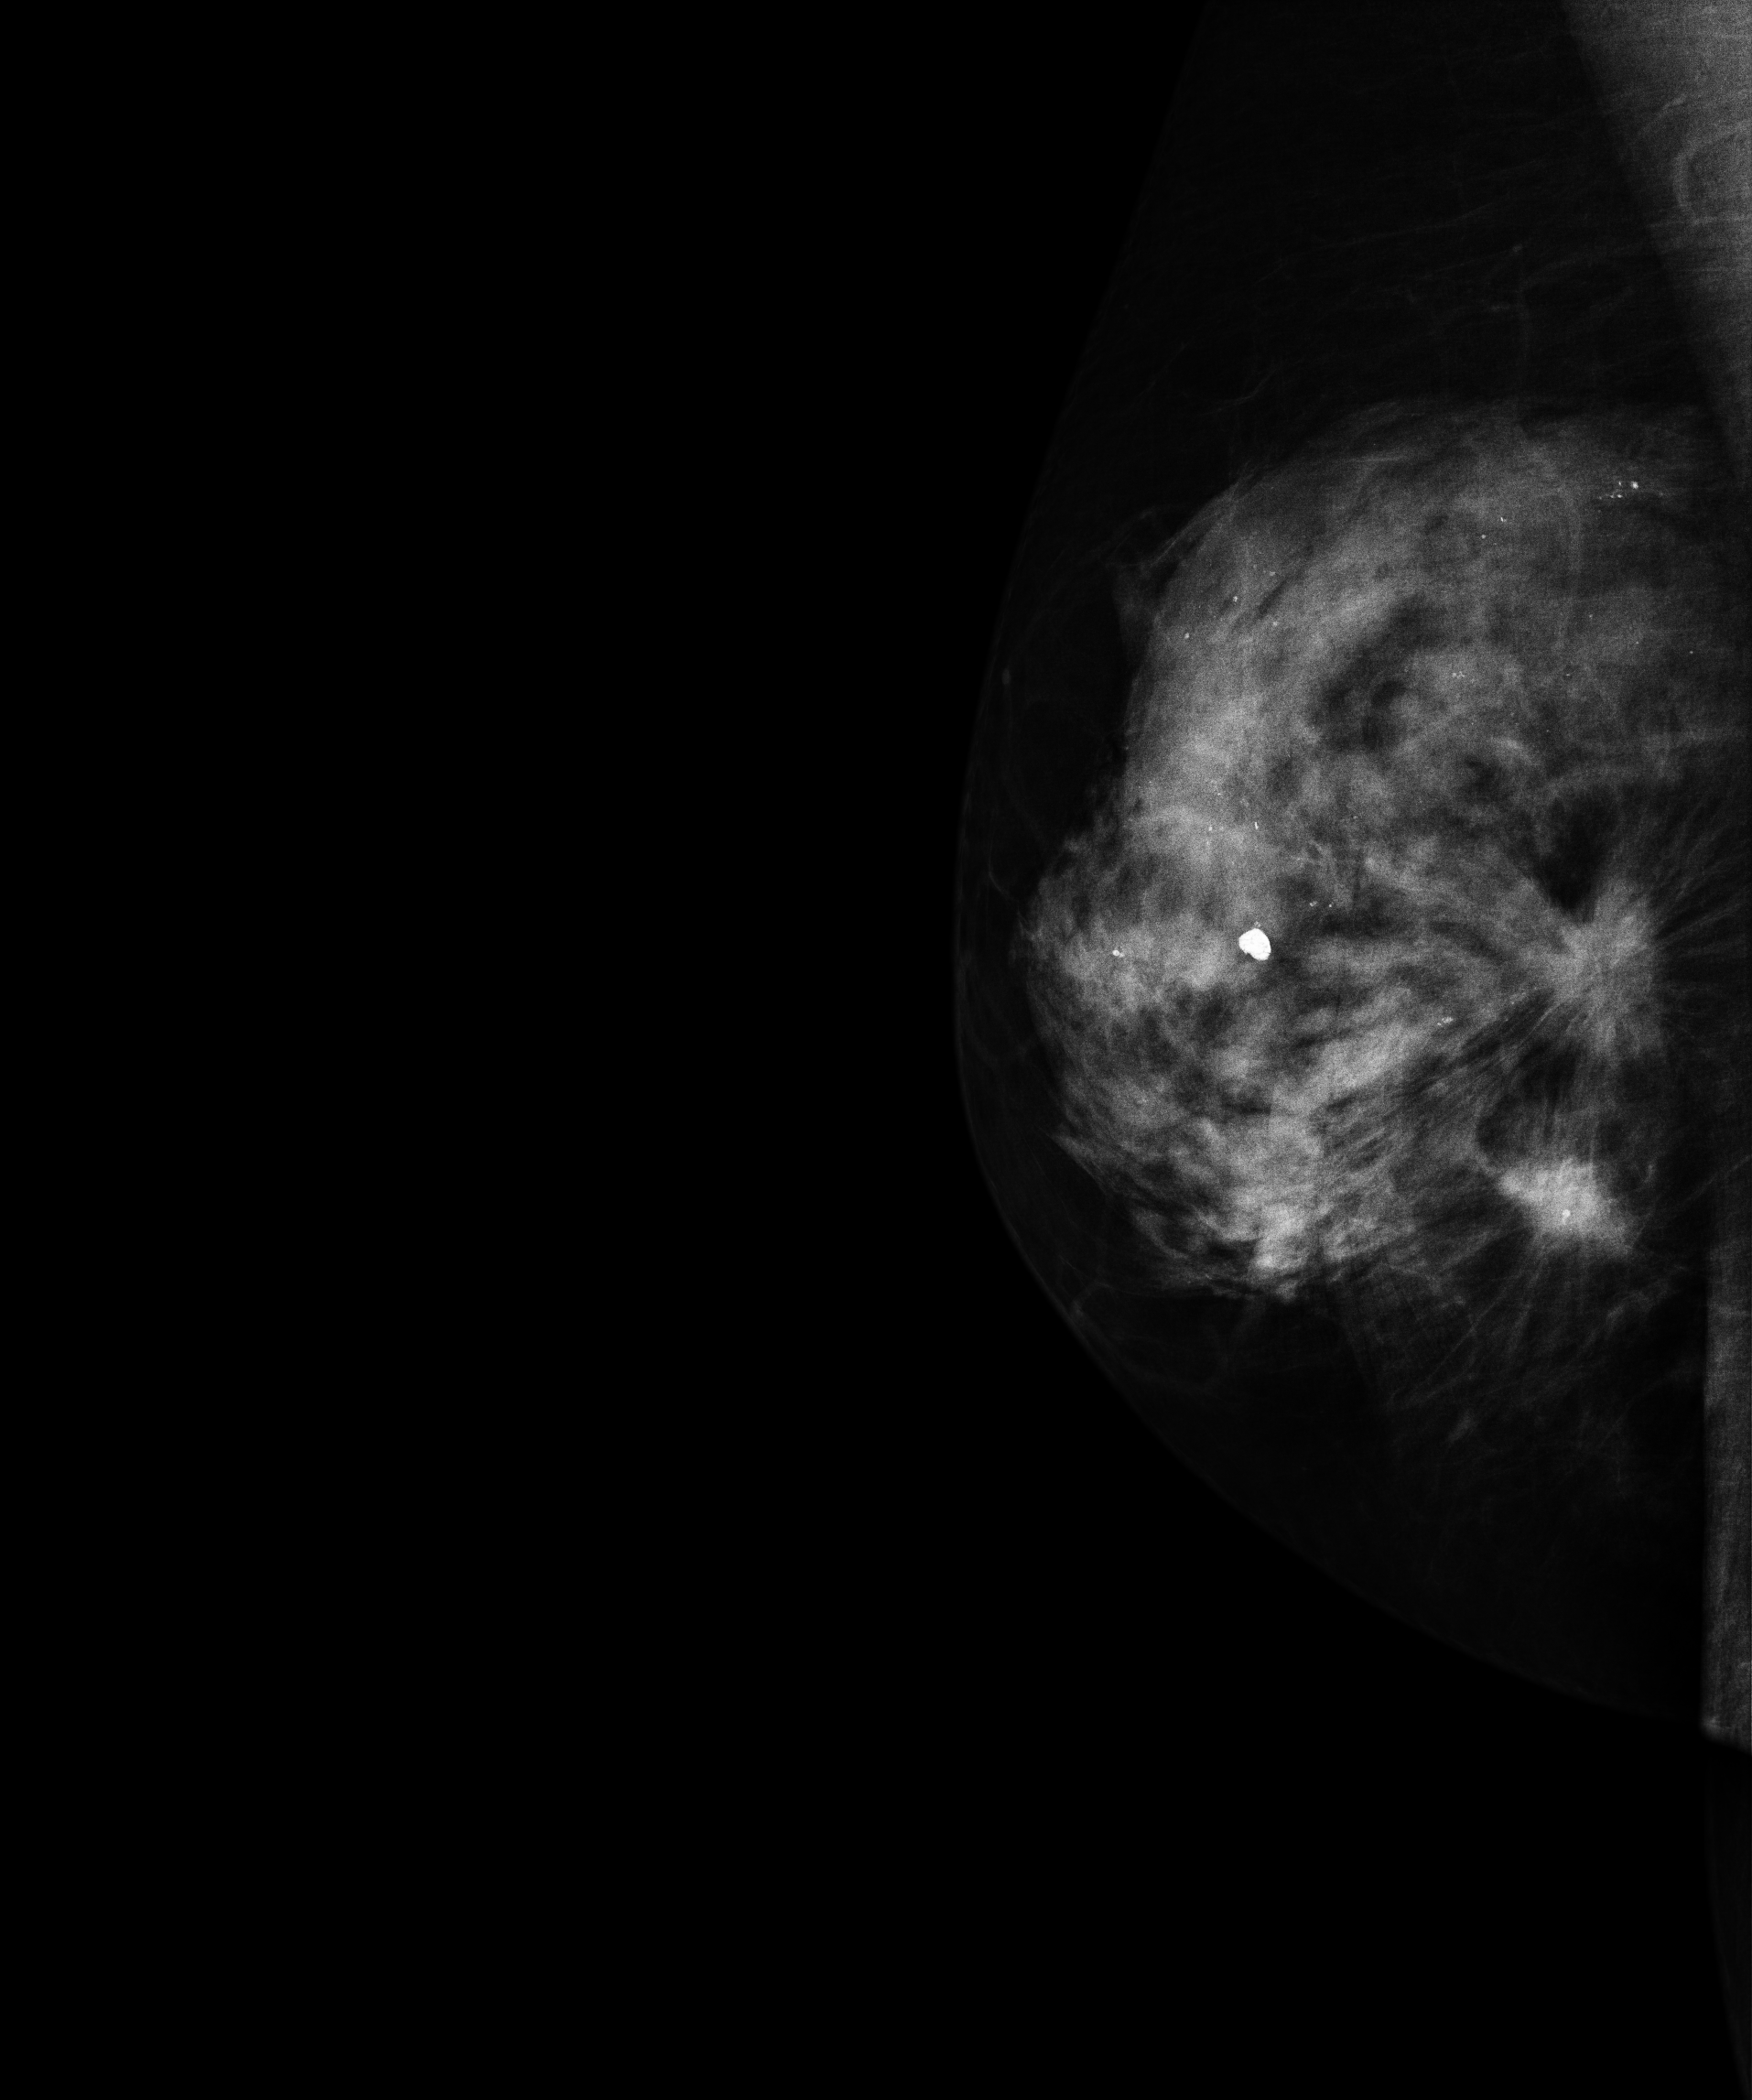
Mammogram, right breast, MLO view. Patient age 48.
This breast has a mass and calcifications, pathology-confirmed malignant.